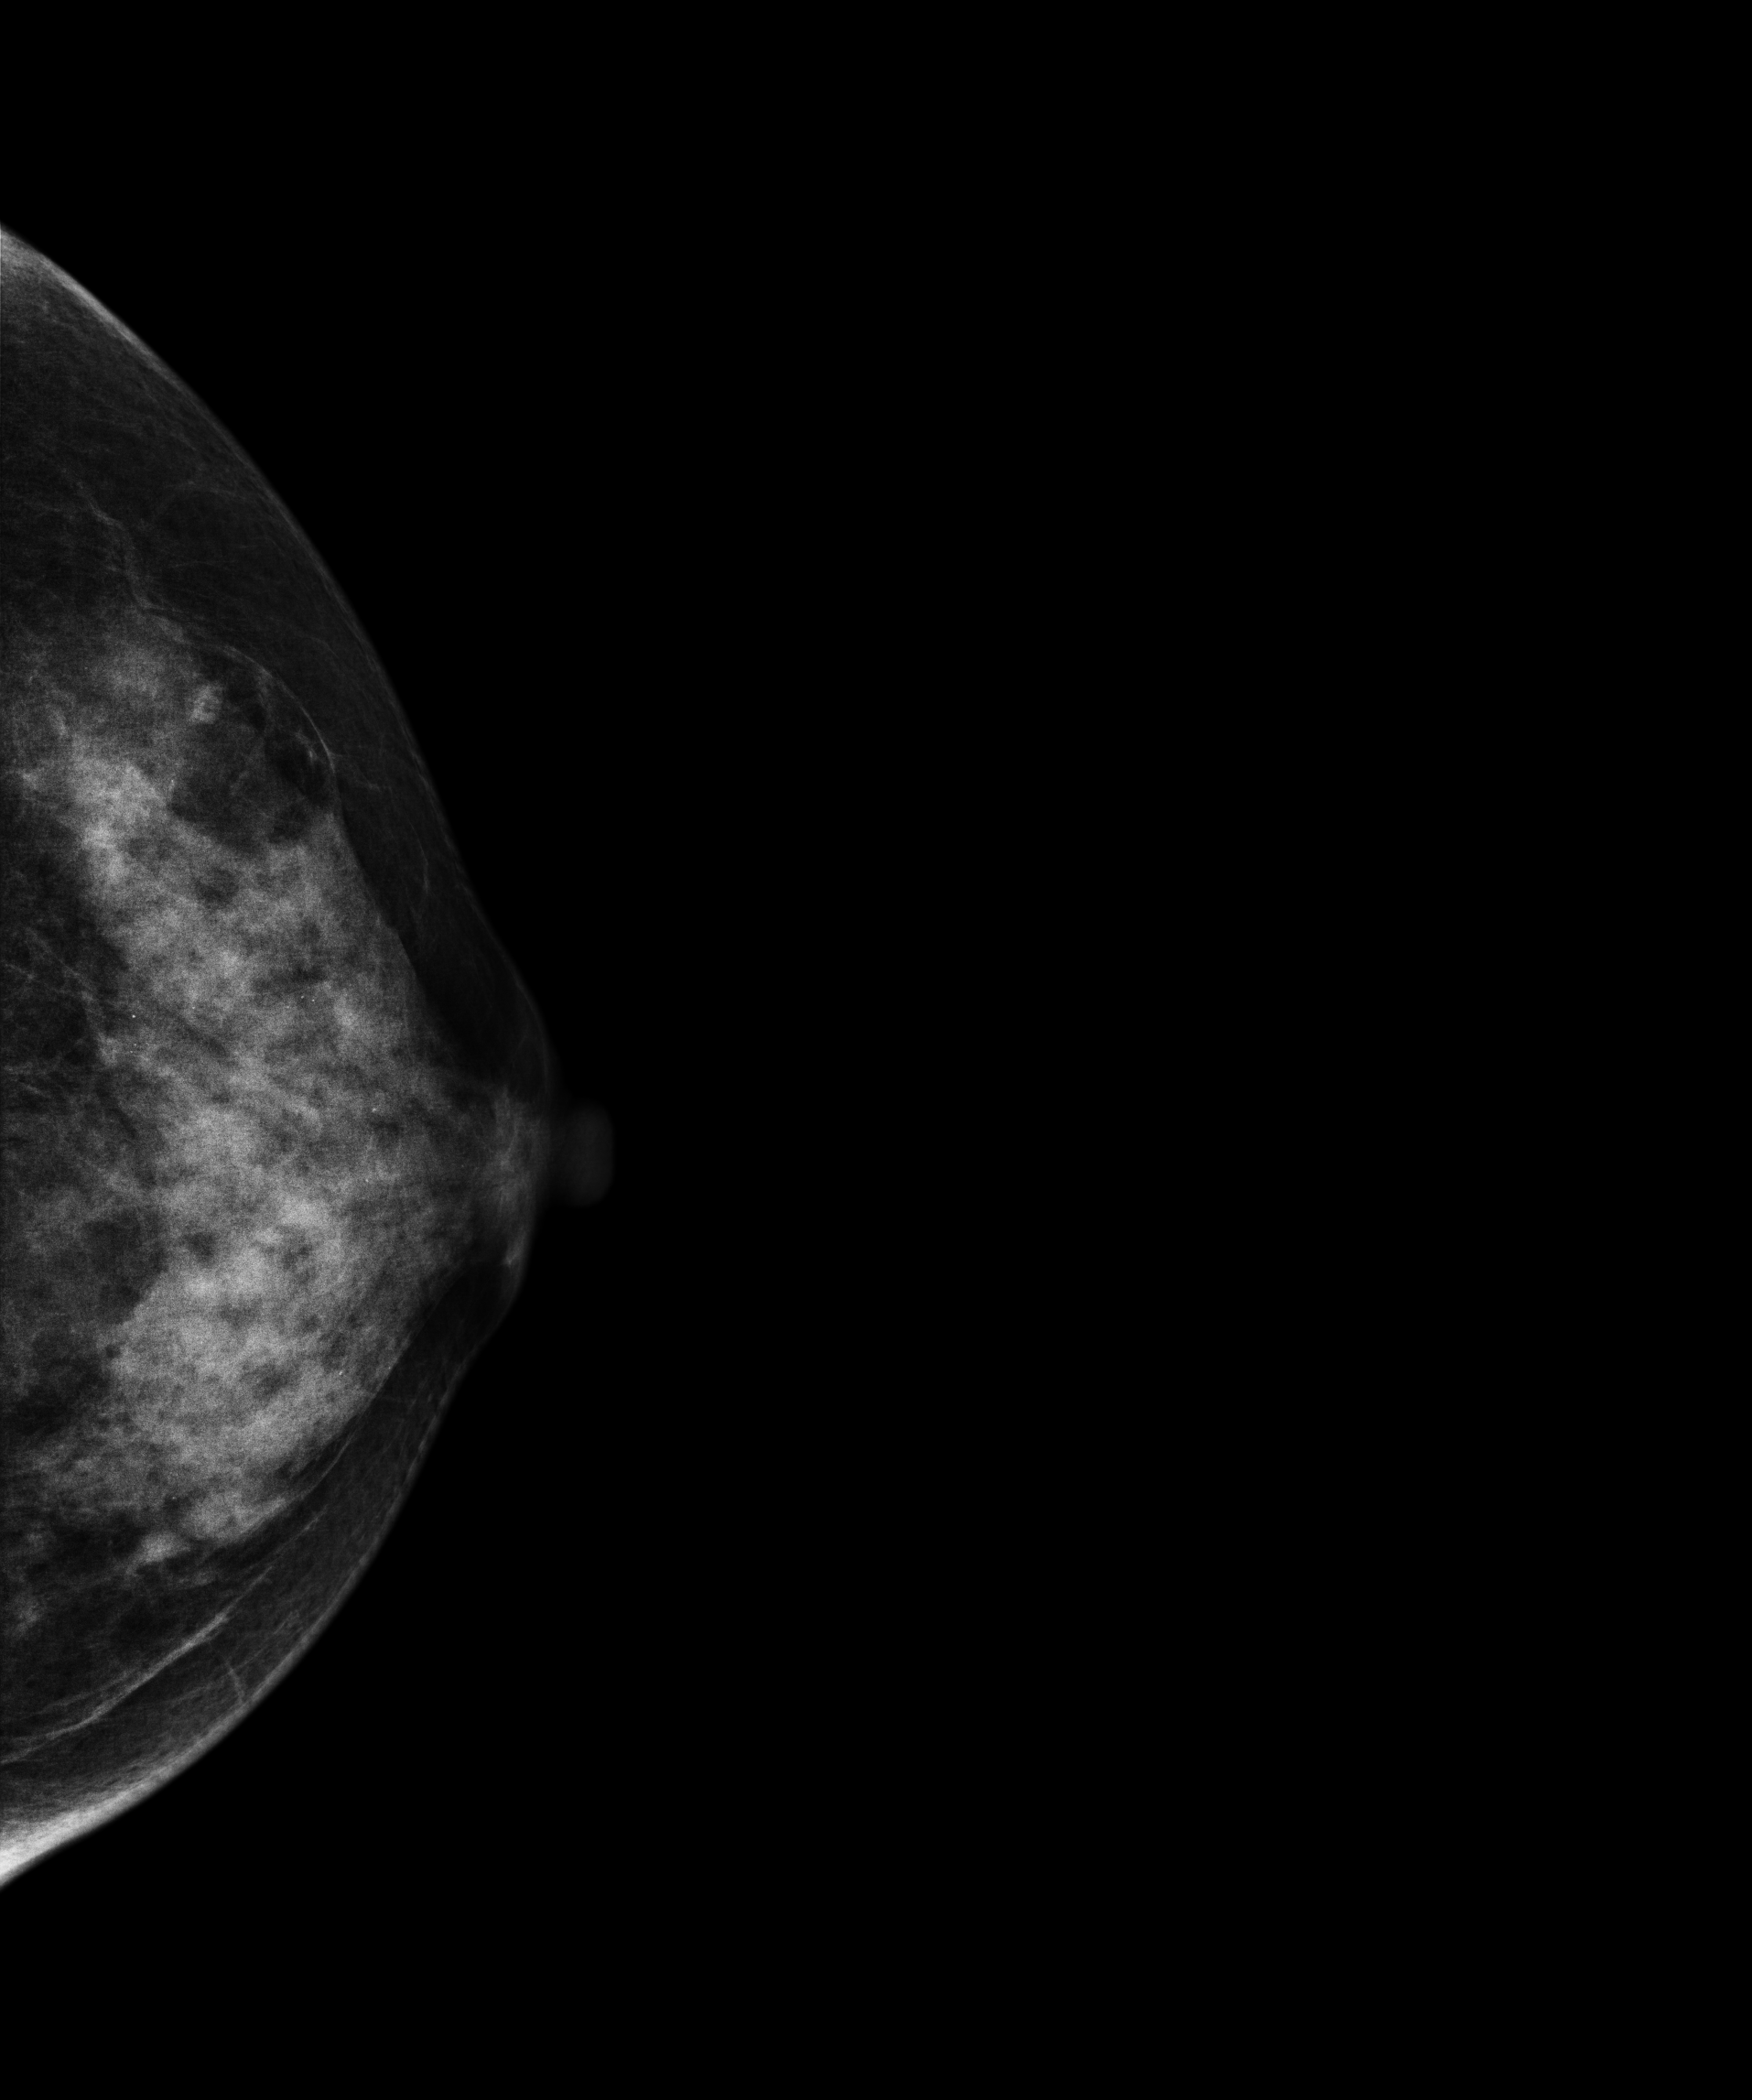
Left-breast mammogram, cranio-caudal. 49 y/o patient.
Contralateral breast — no documented abnormality on this side.